Digital mammography. Left breast, CC projection. 37-year-old patient.
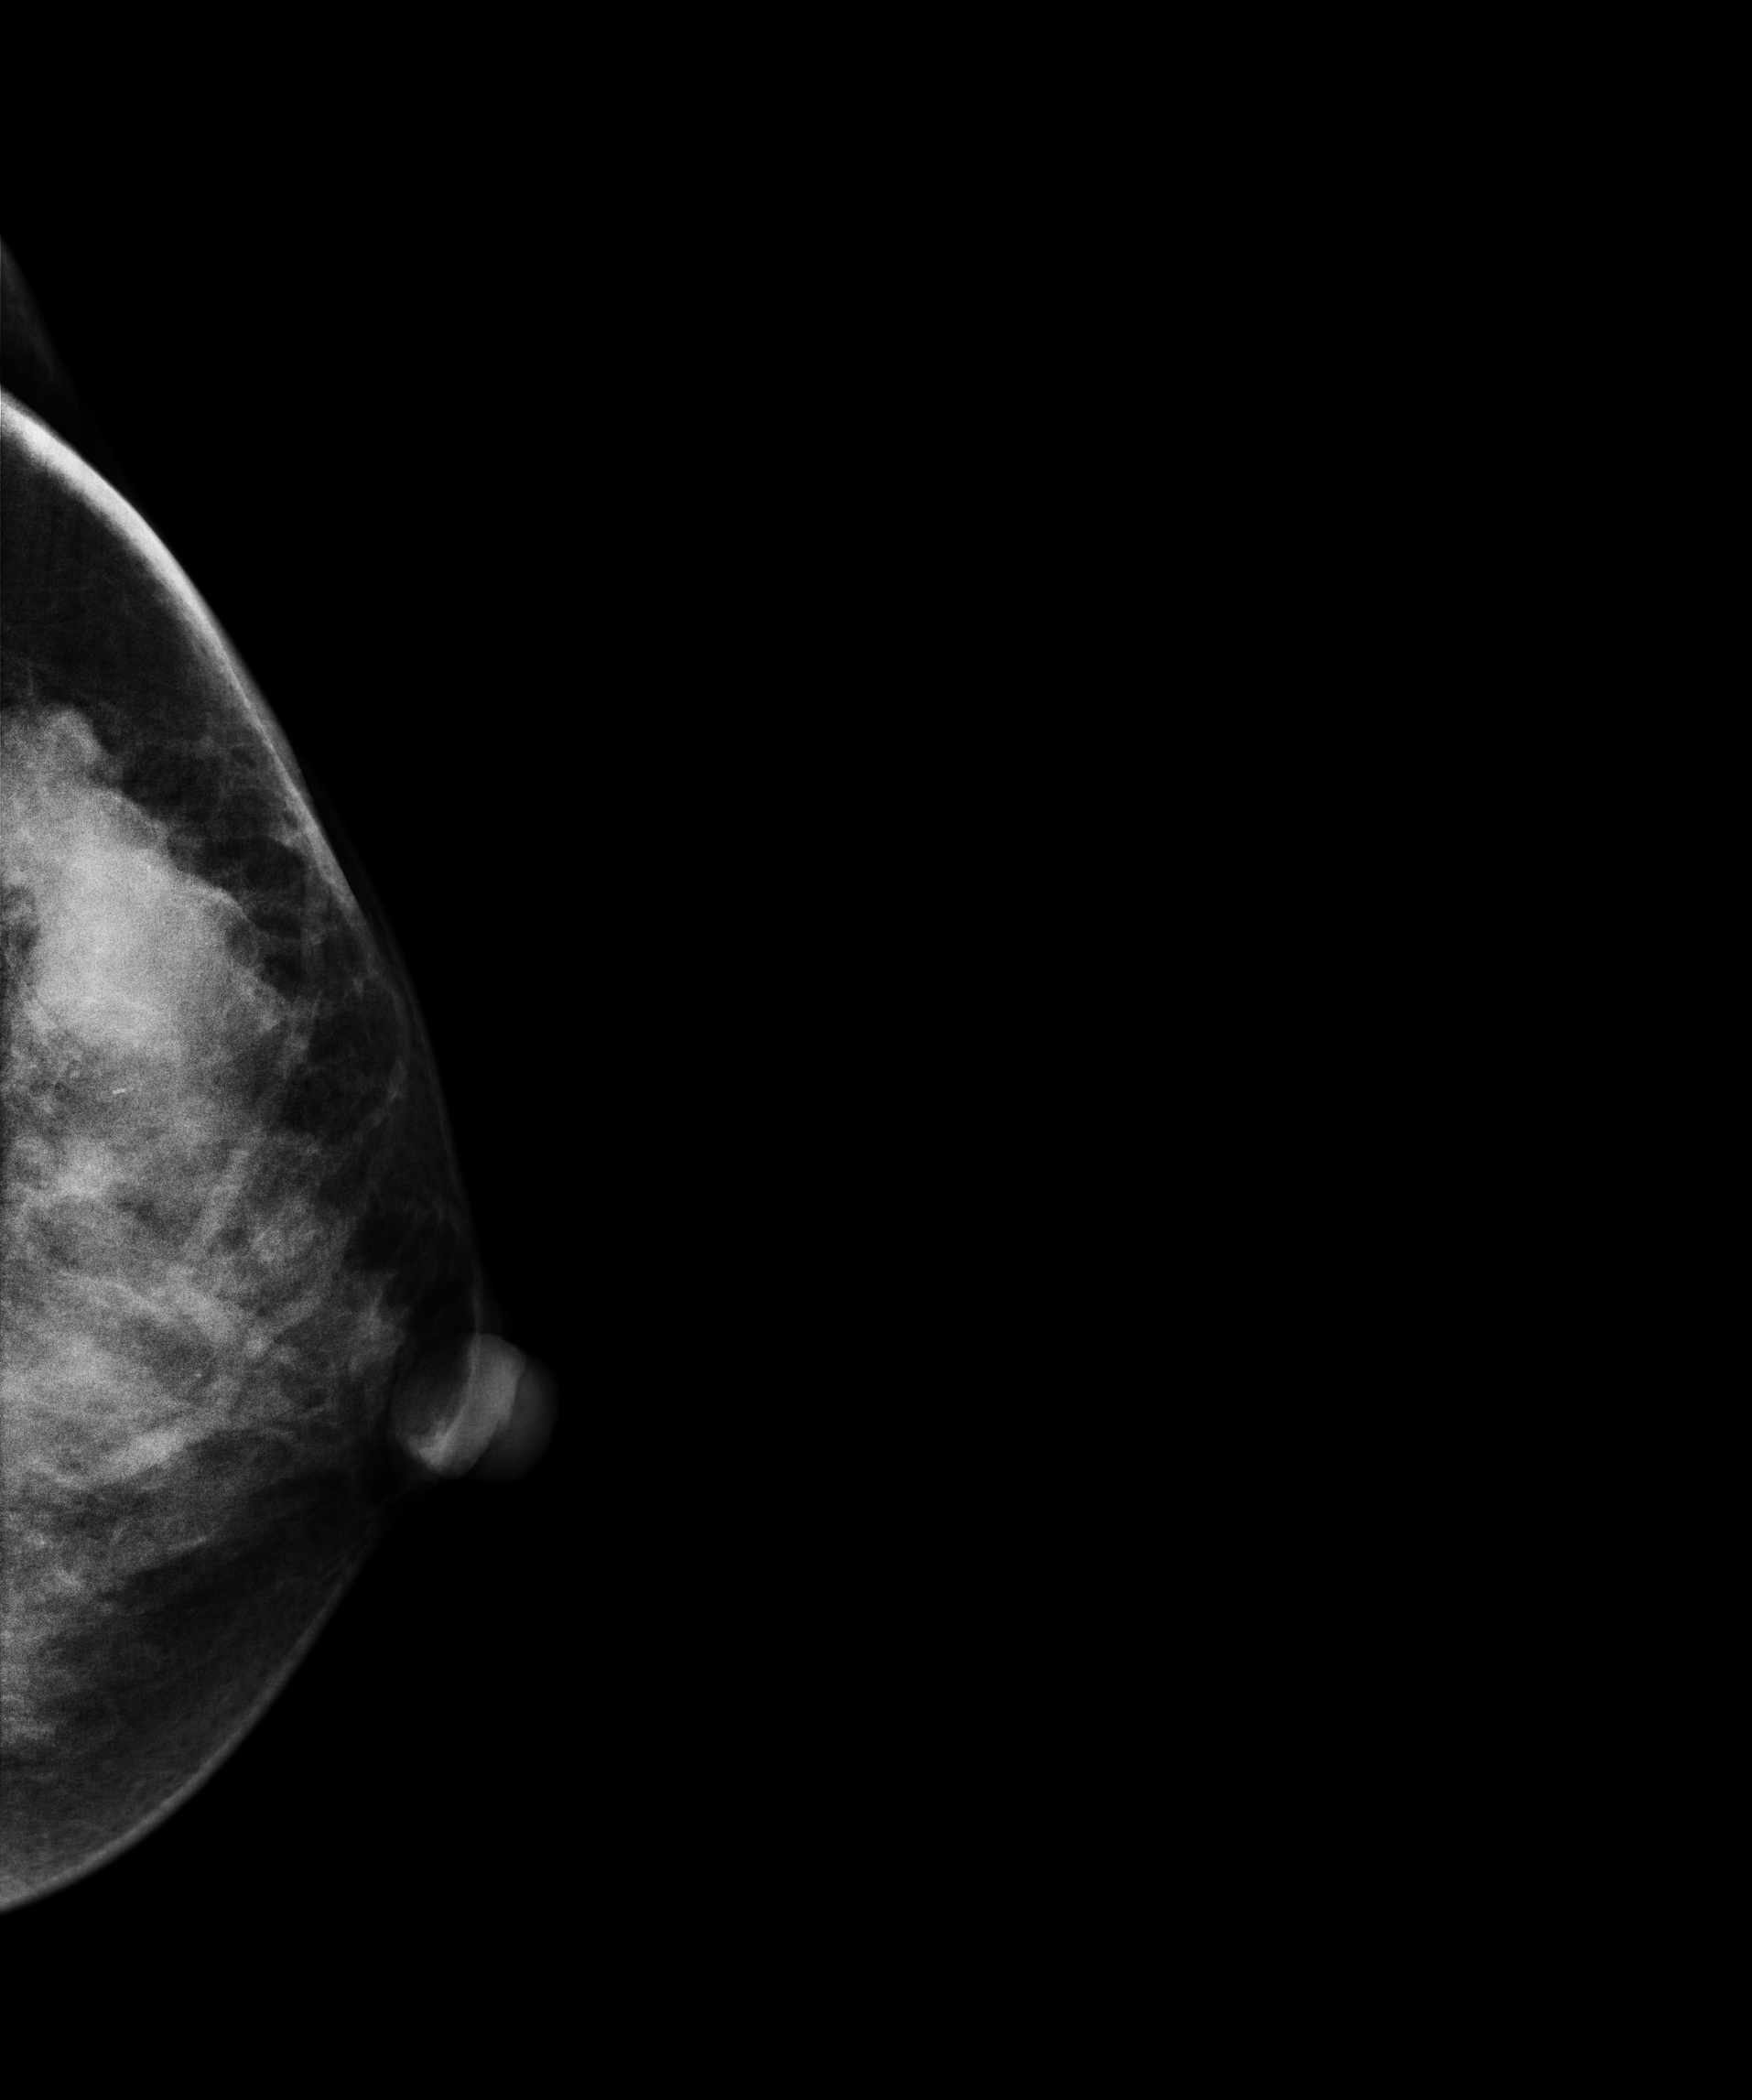
This breast has a mass, pathology-confirmed malignant.